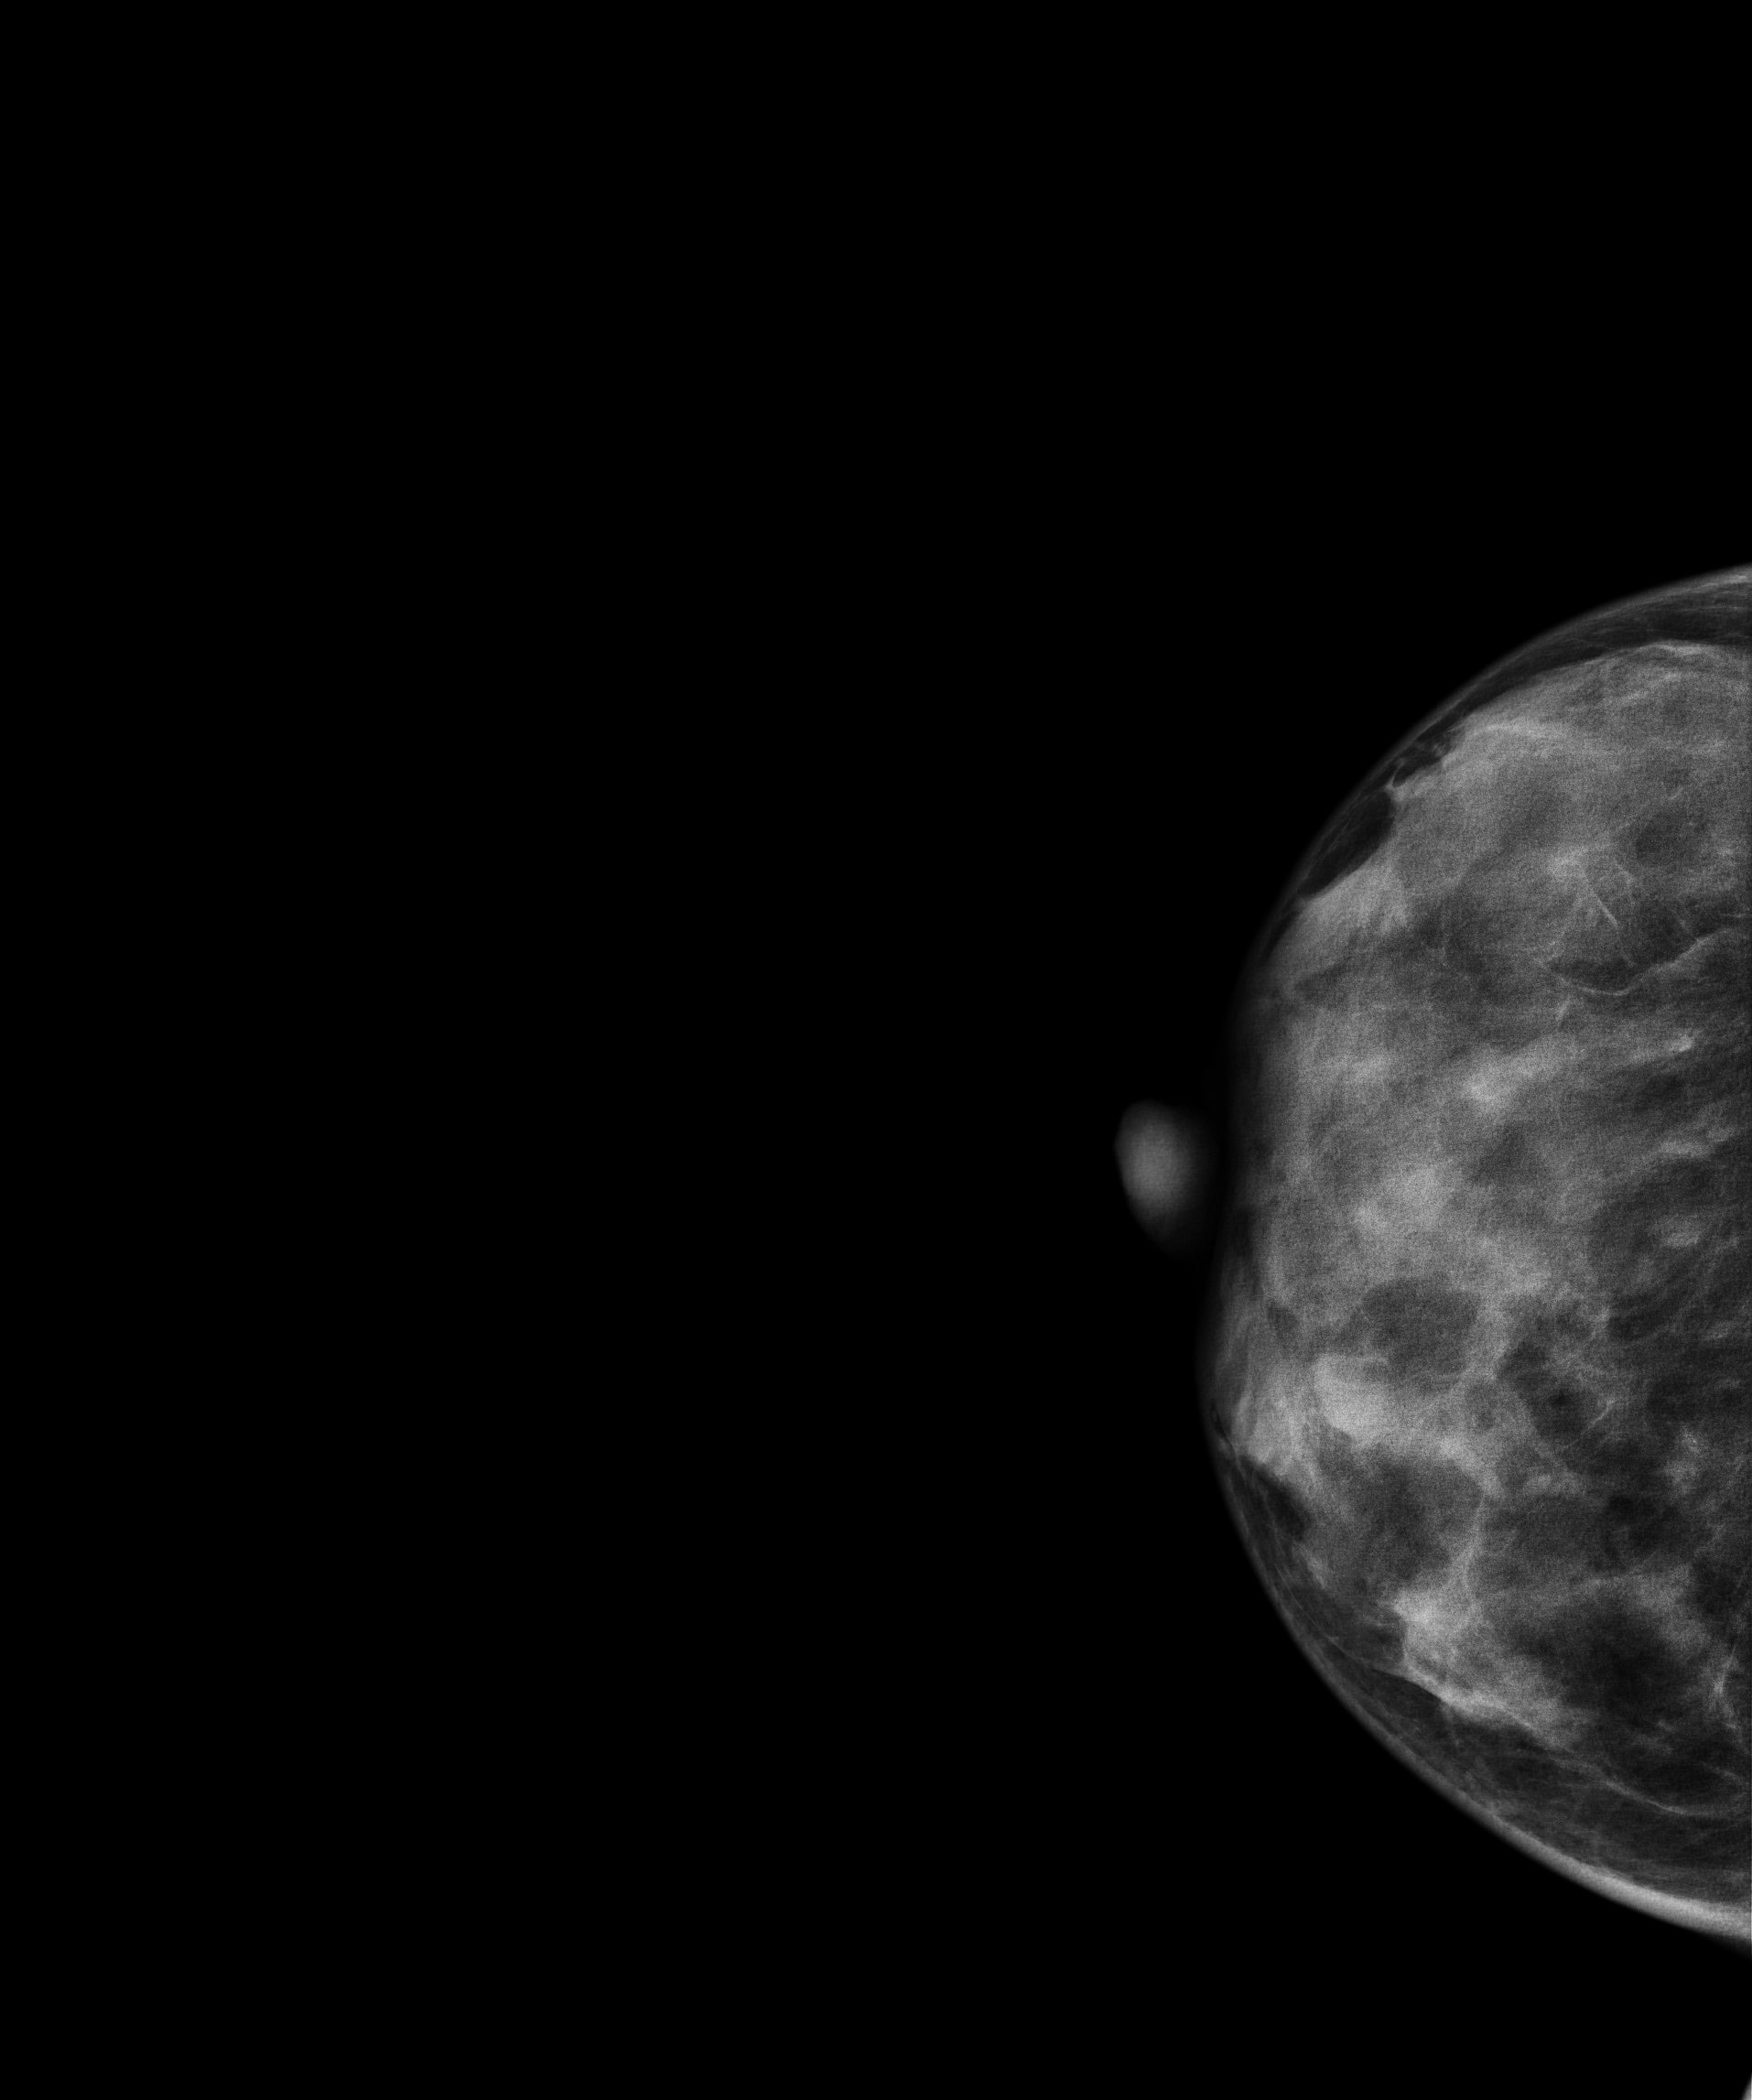
Mammogram, right breast, cranio-caudal view. 36-year-old patient.
This breast has a mass, biopsy-proven malignant. Molecular subtype: luminal B.